Cranio-caudal mammogram of the left breast. 44 y/o patient.
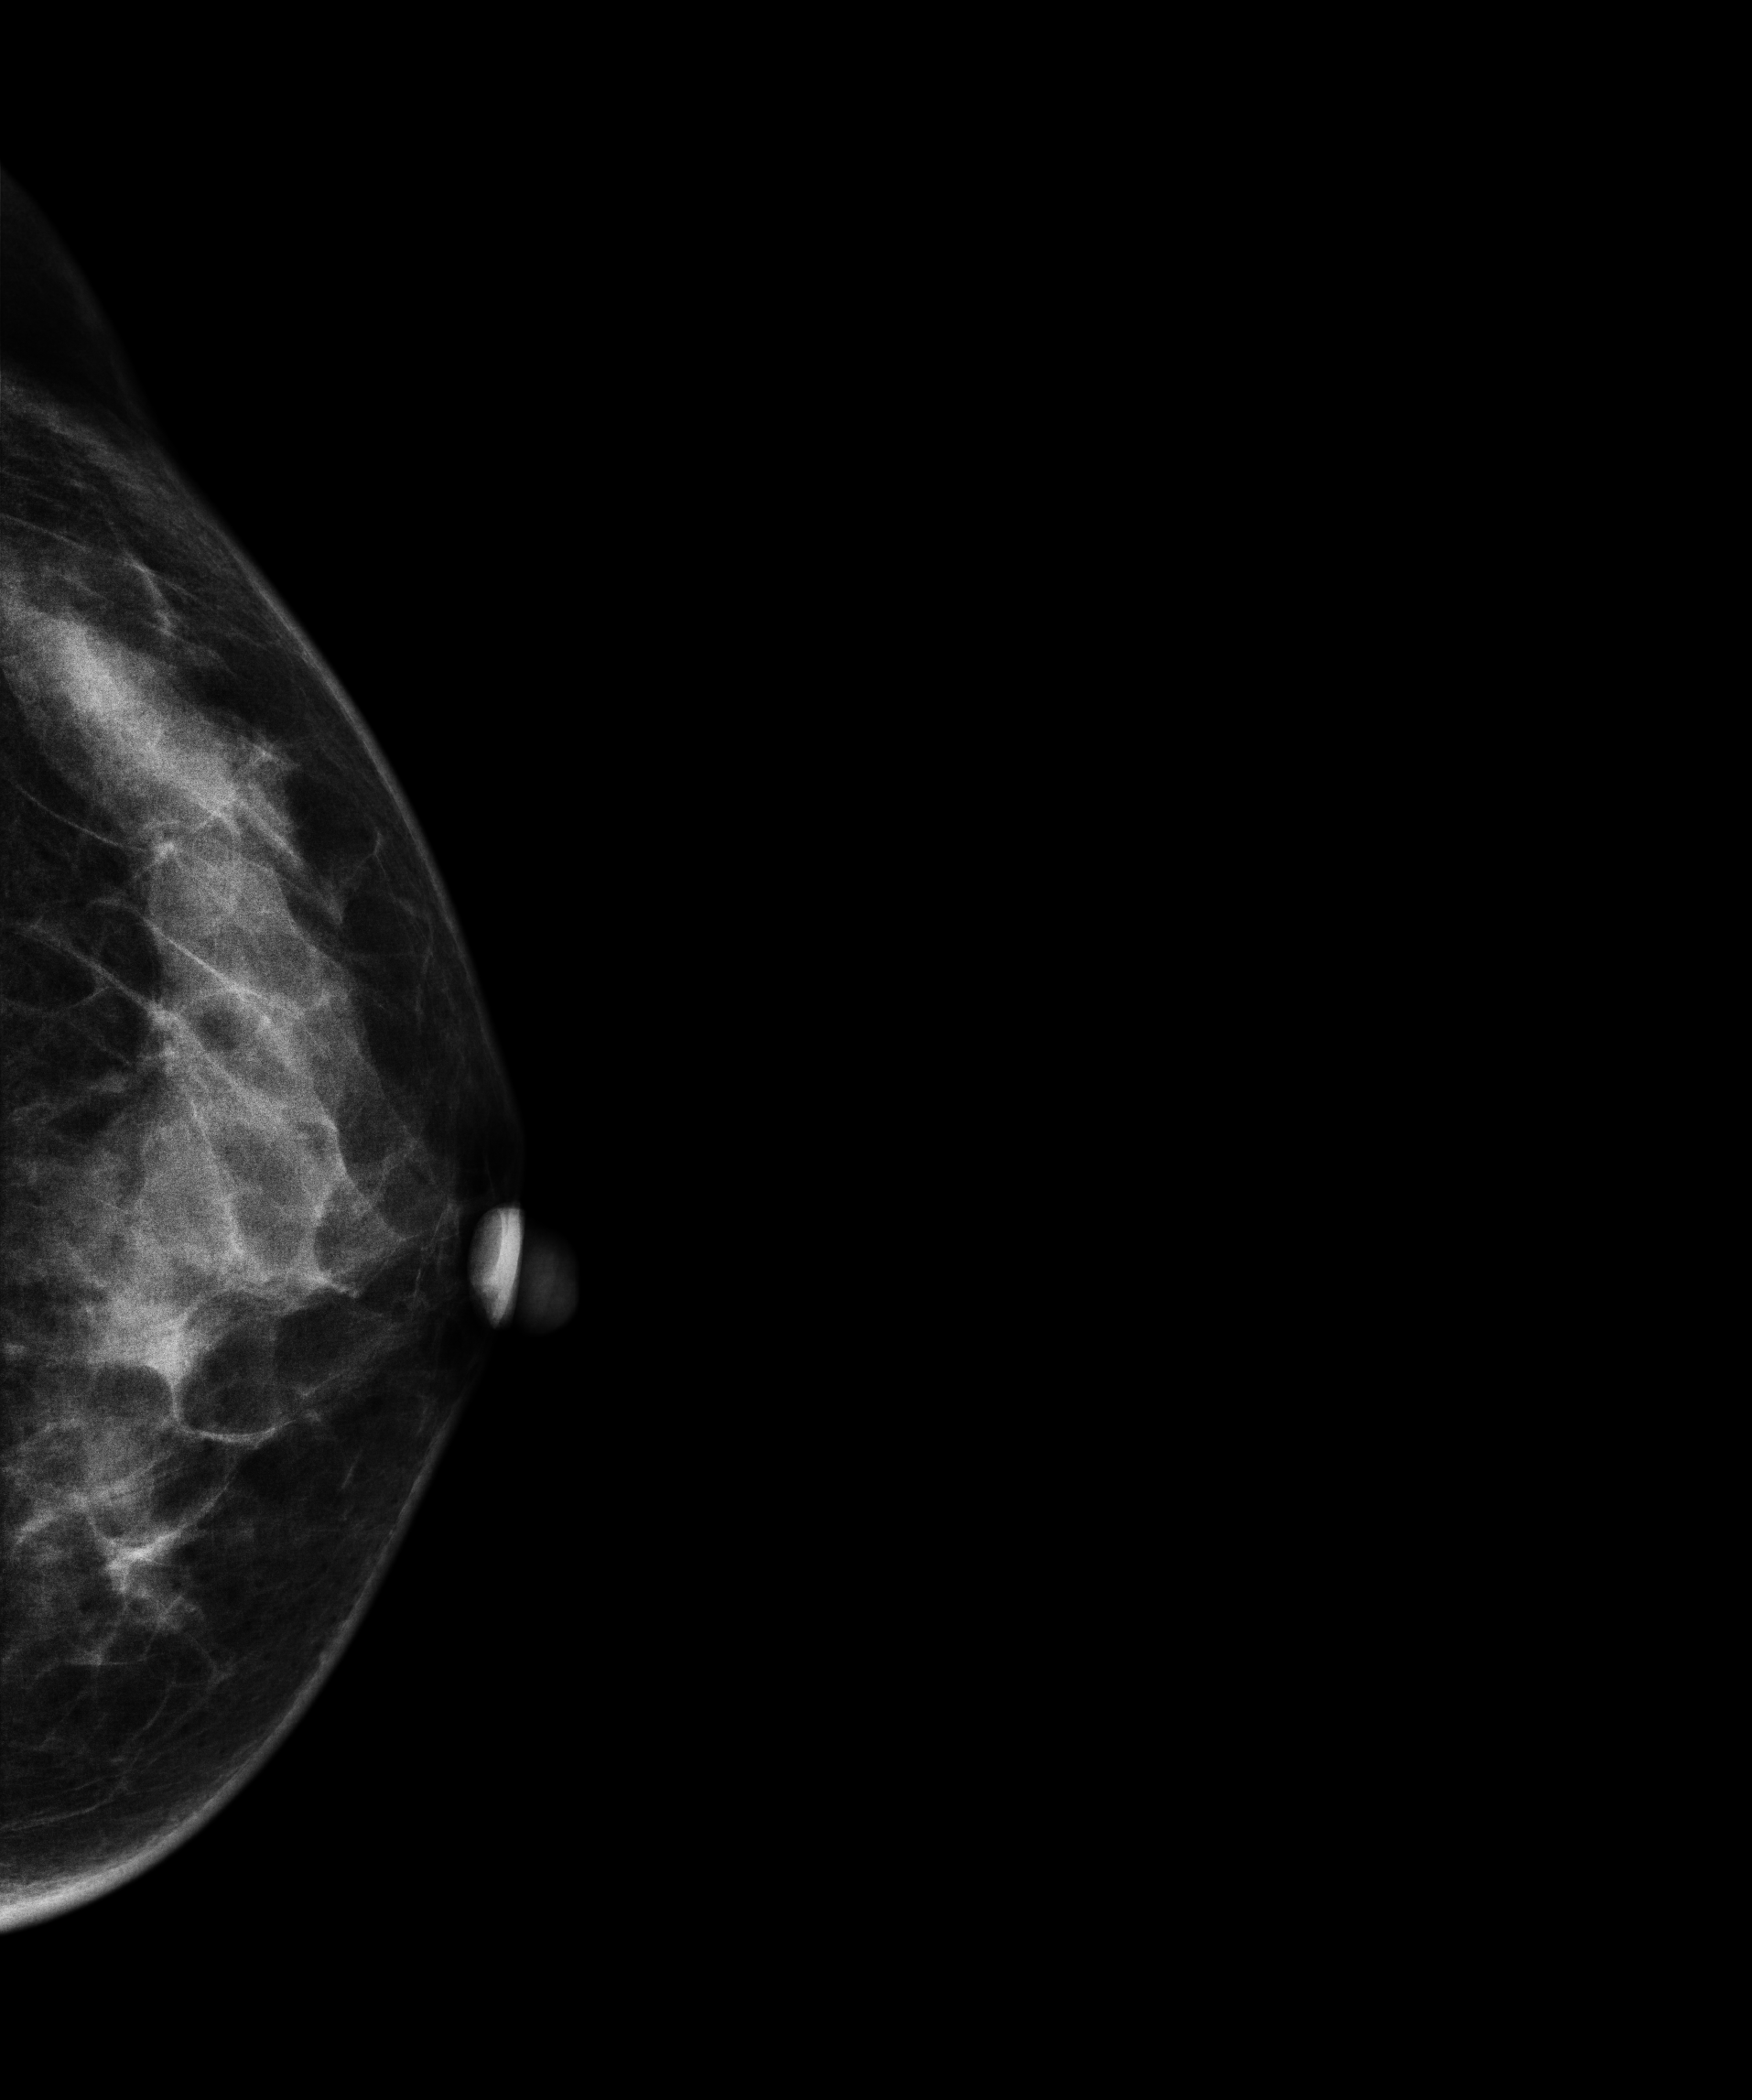
Contralateral breast — no documented abnormality on this side.